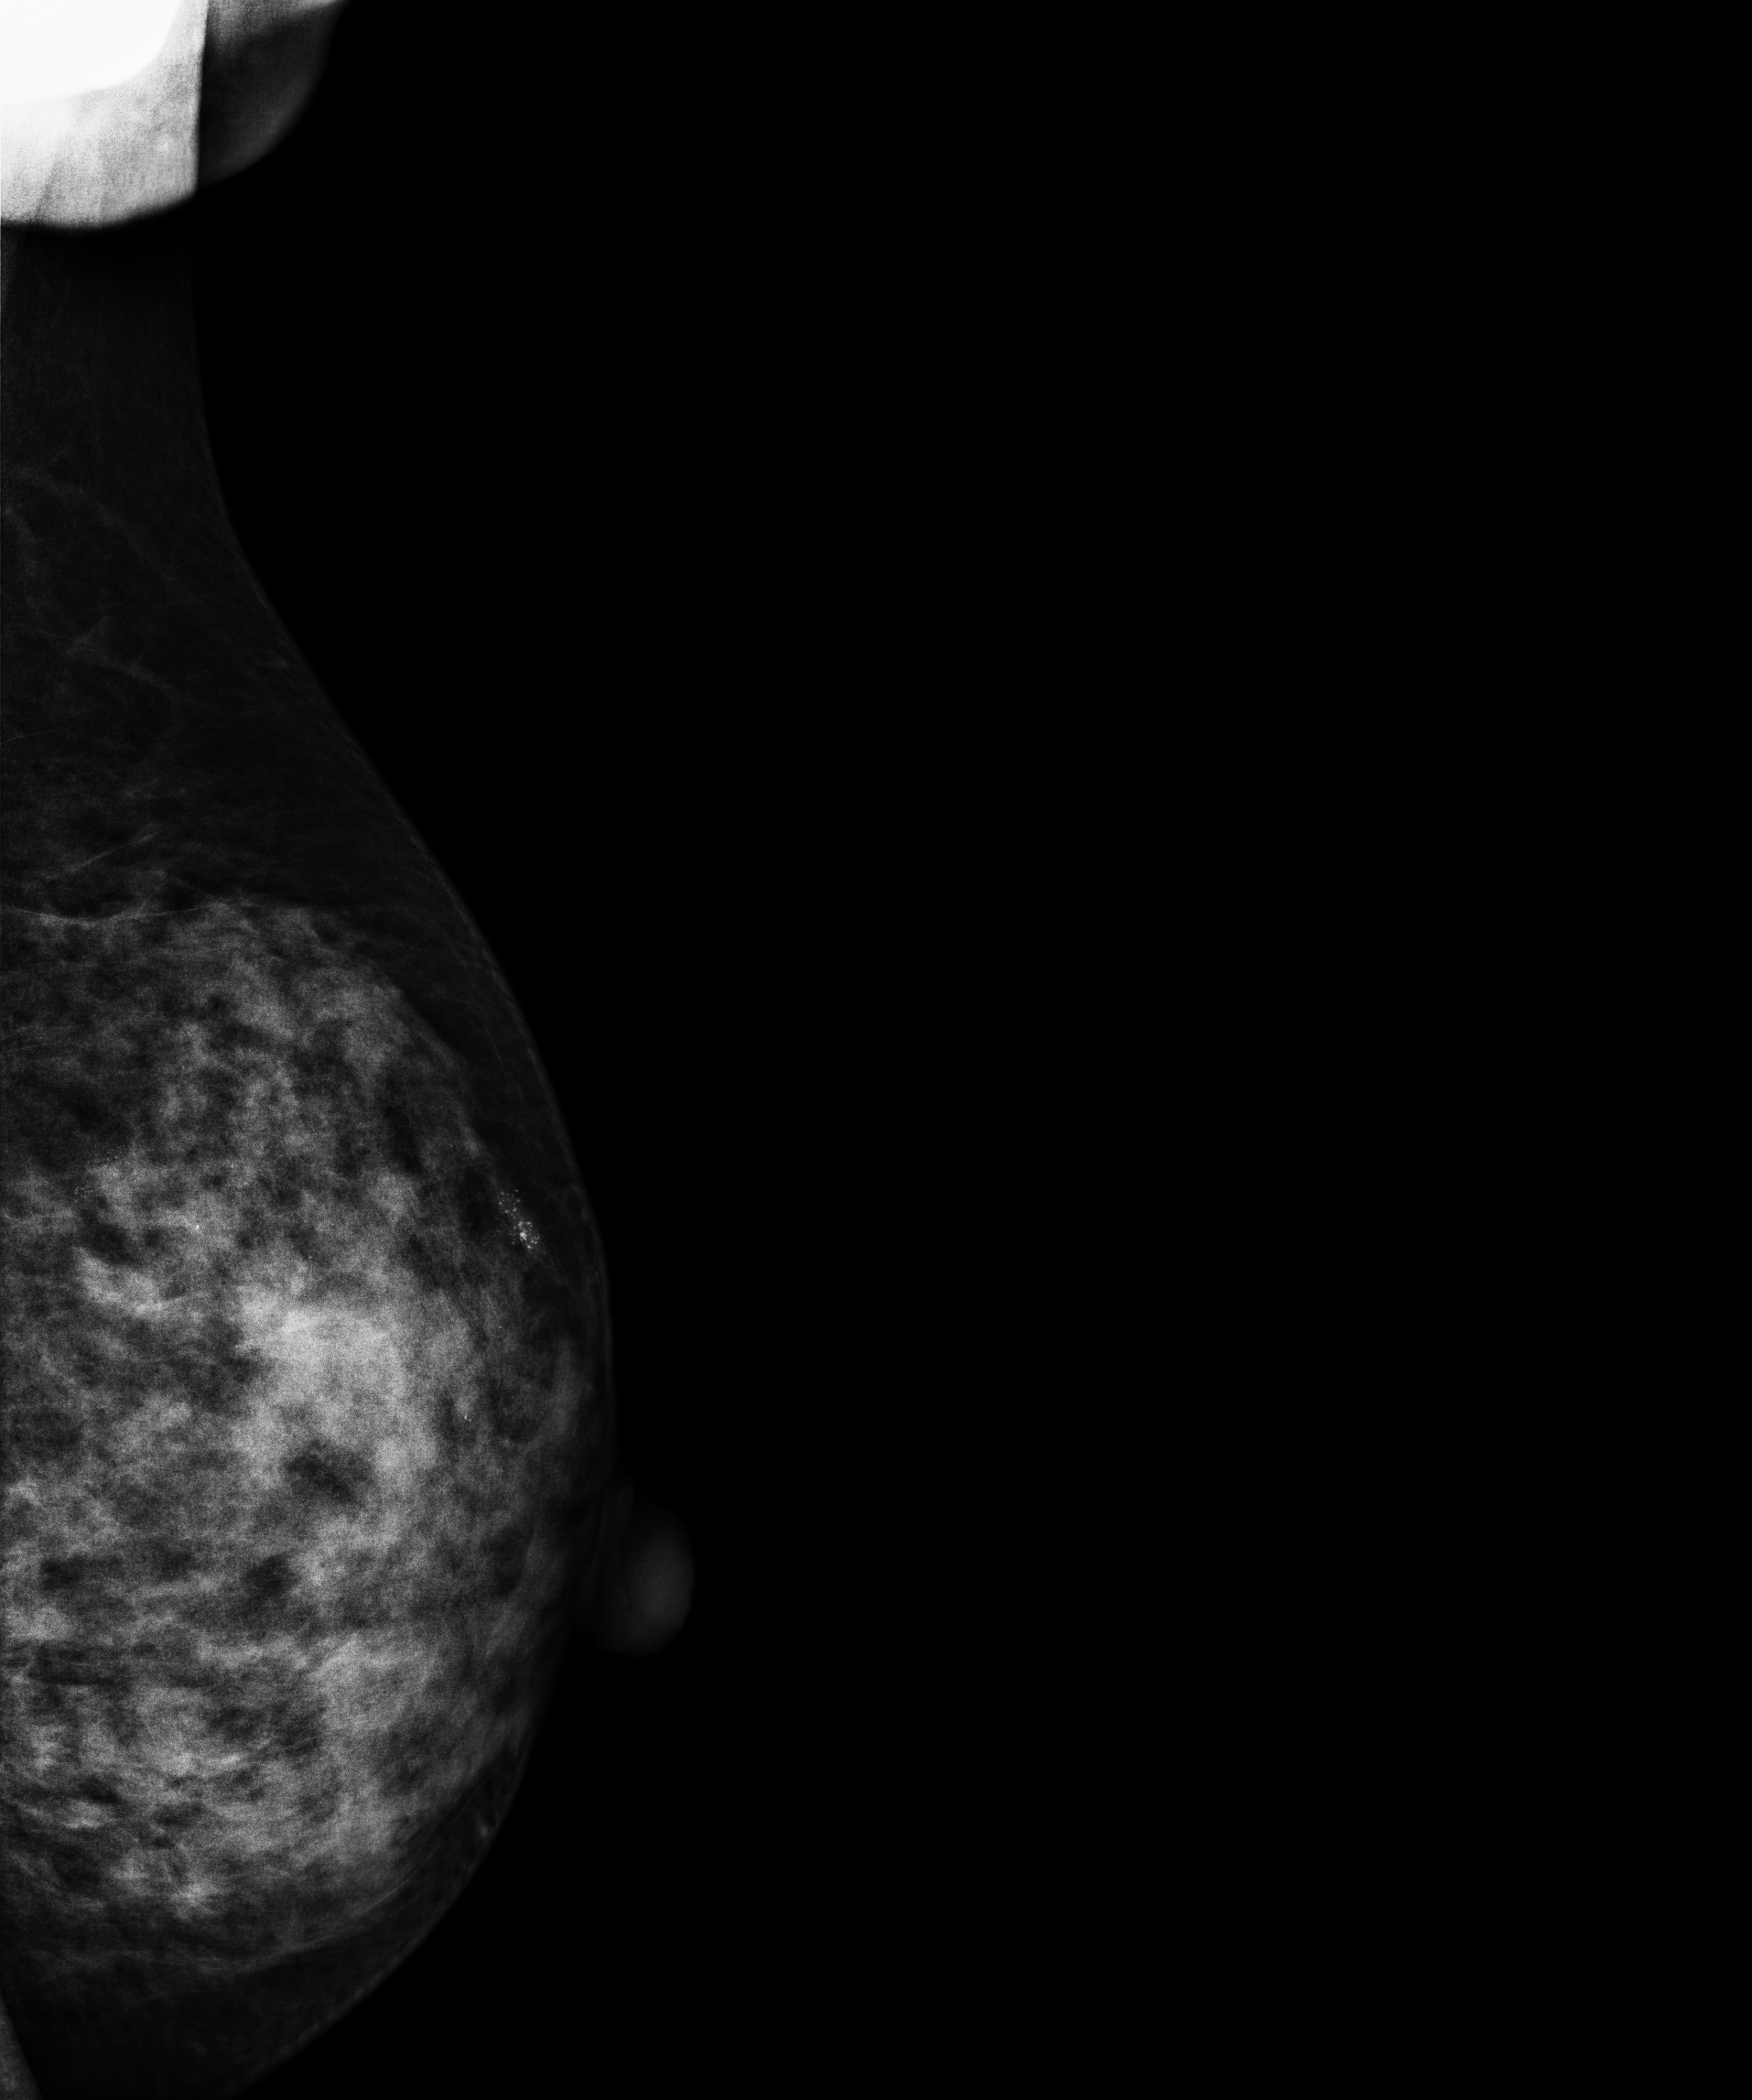
Mammogram — left MLO. 47-year-old patient.
This breast has a mass and calcifications, biopsy-confirmed malignant. Molecular subtype: luminal B.